Mammogram — left medio-lateral oblique. 48 y/o patient.
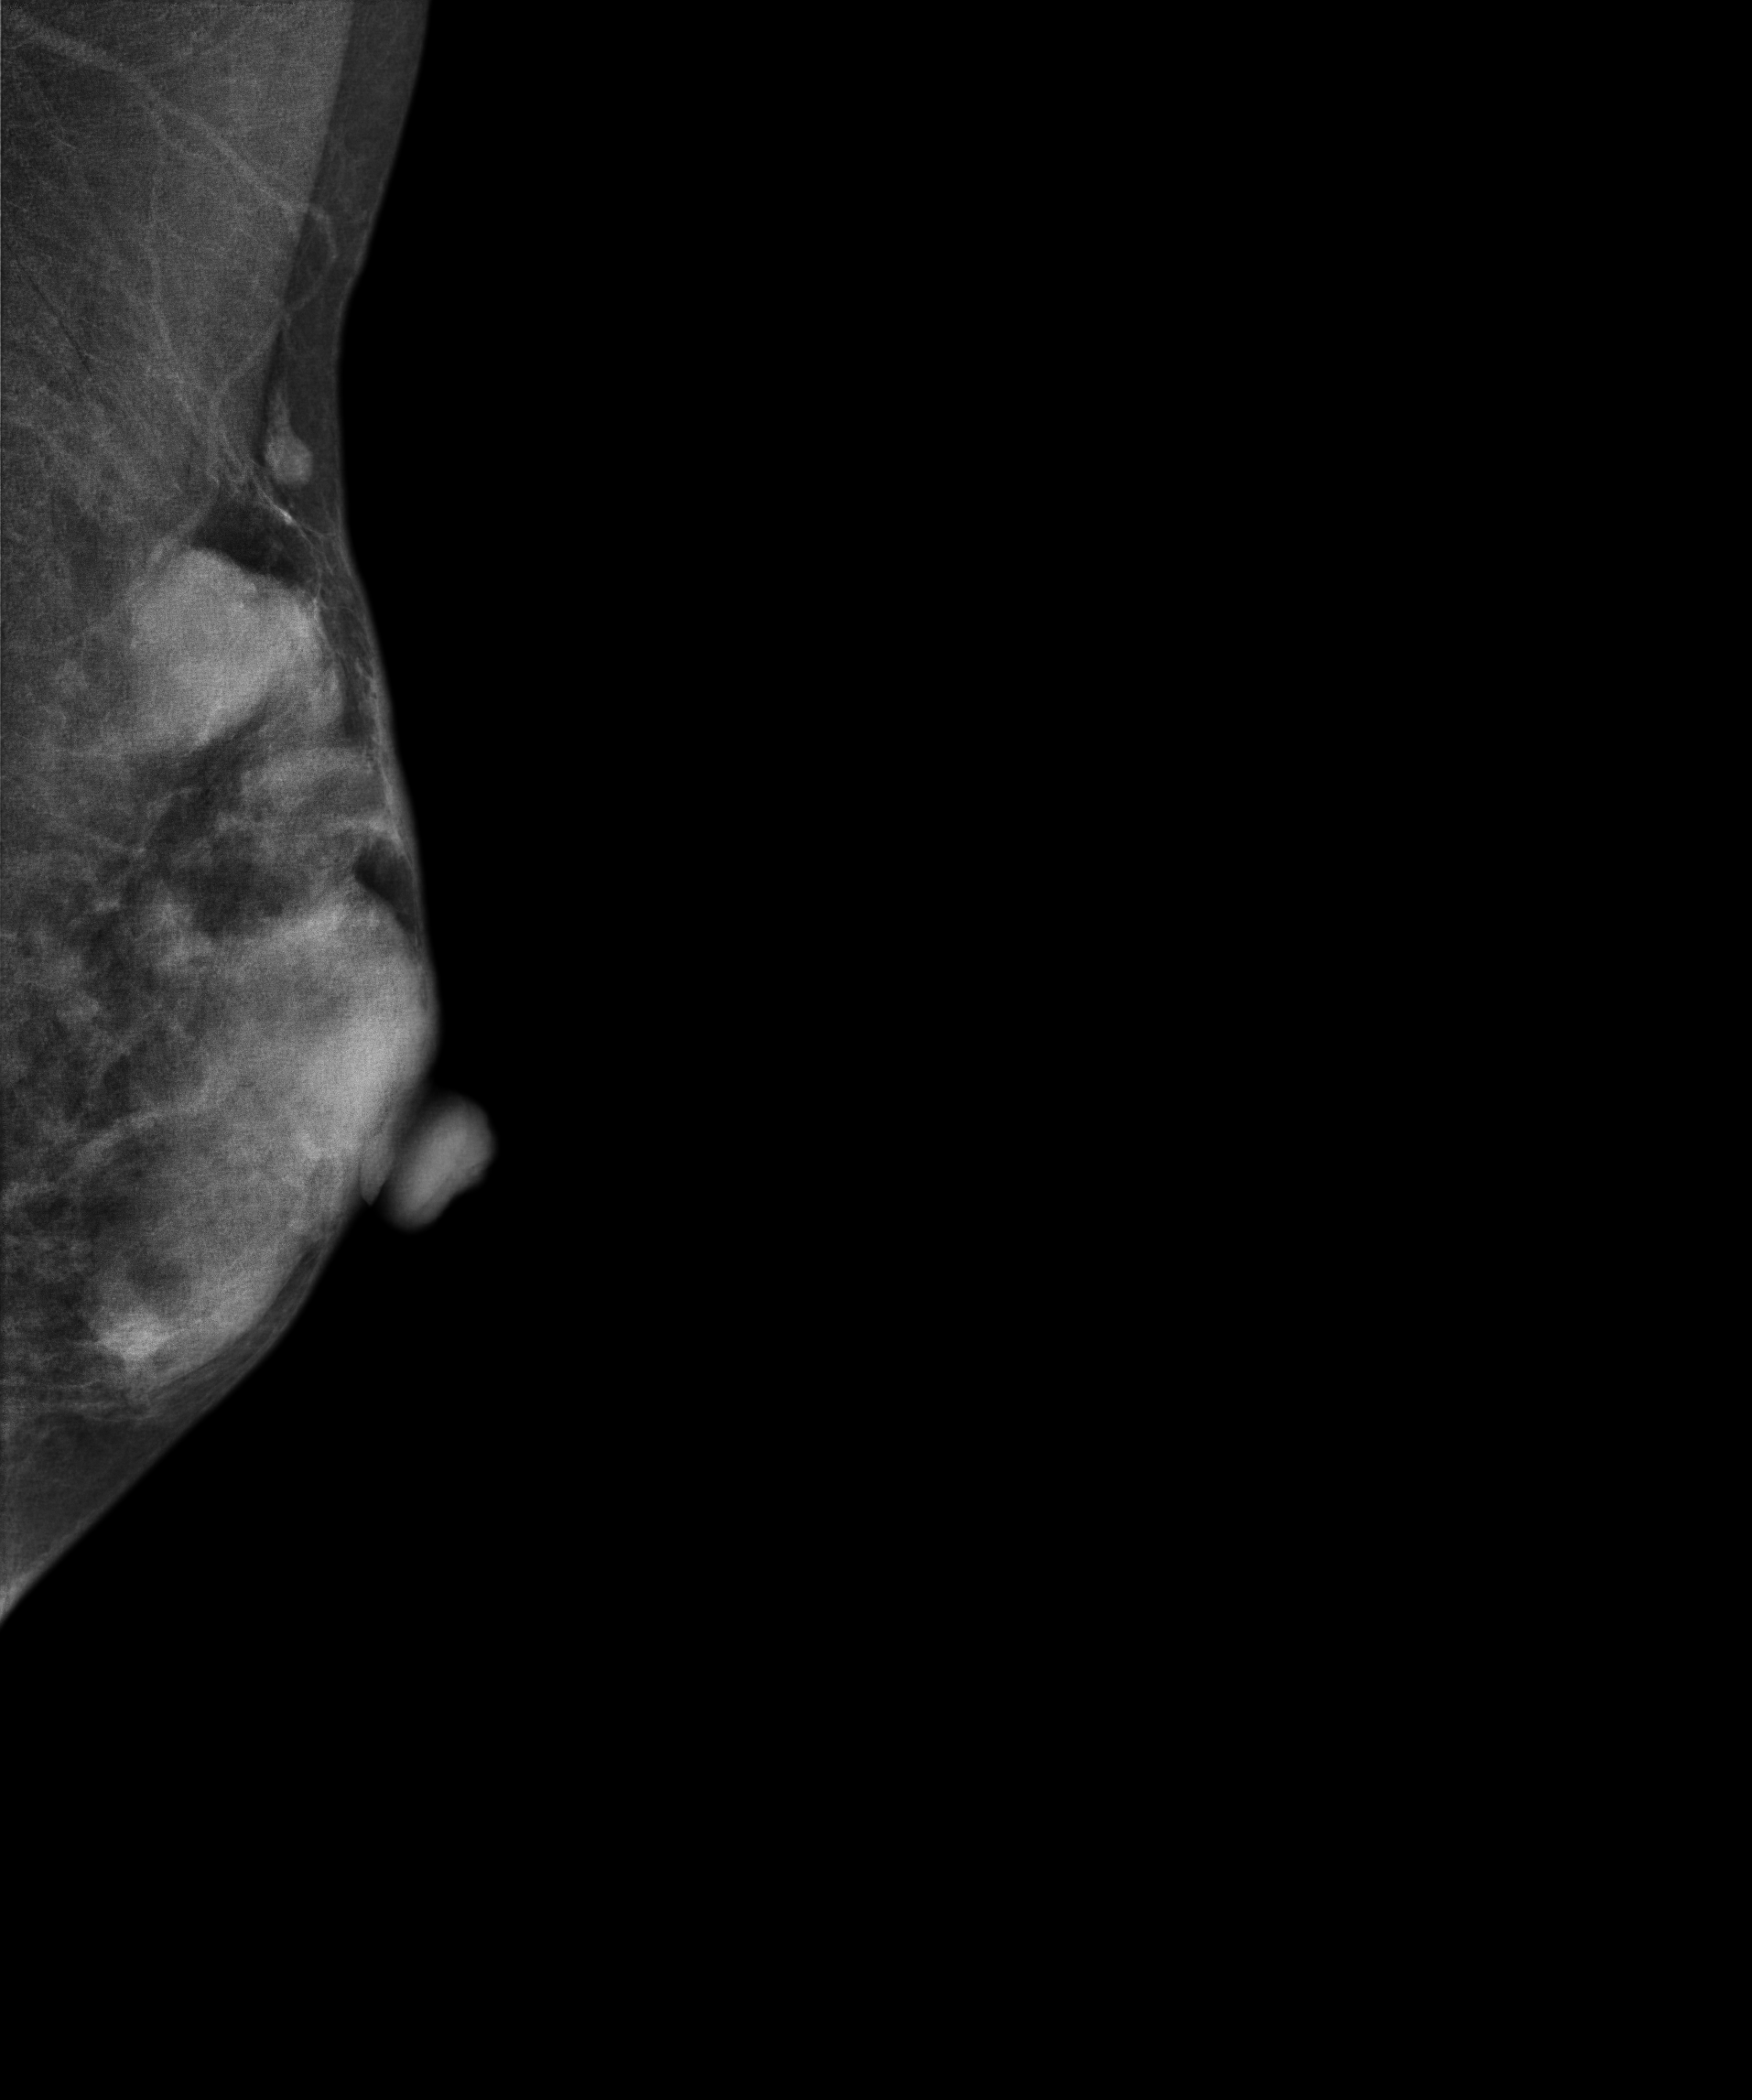
This breast has a mass, biopsy-confirmed malignant.